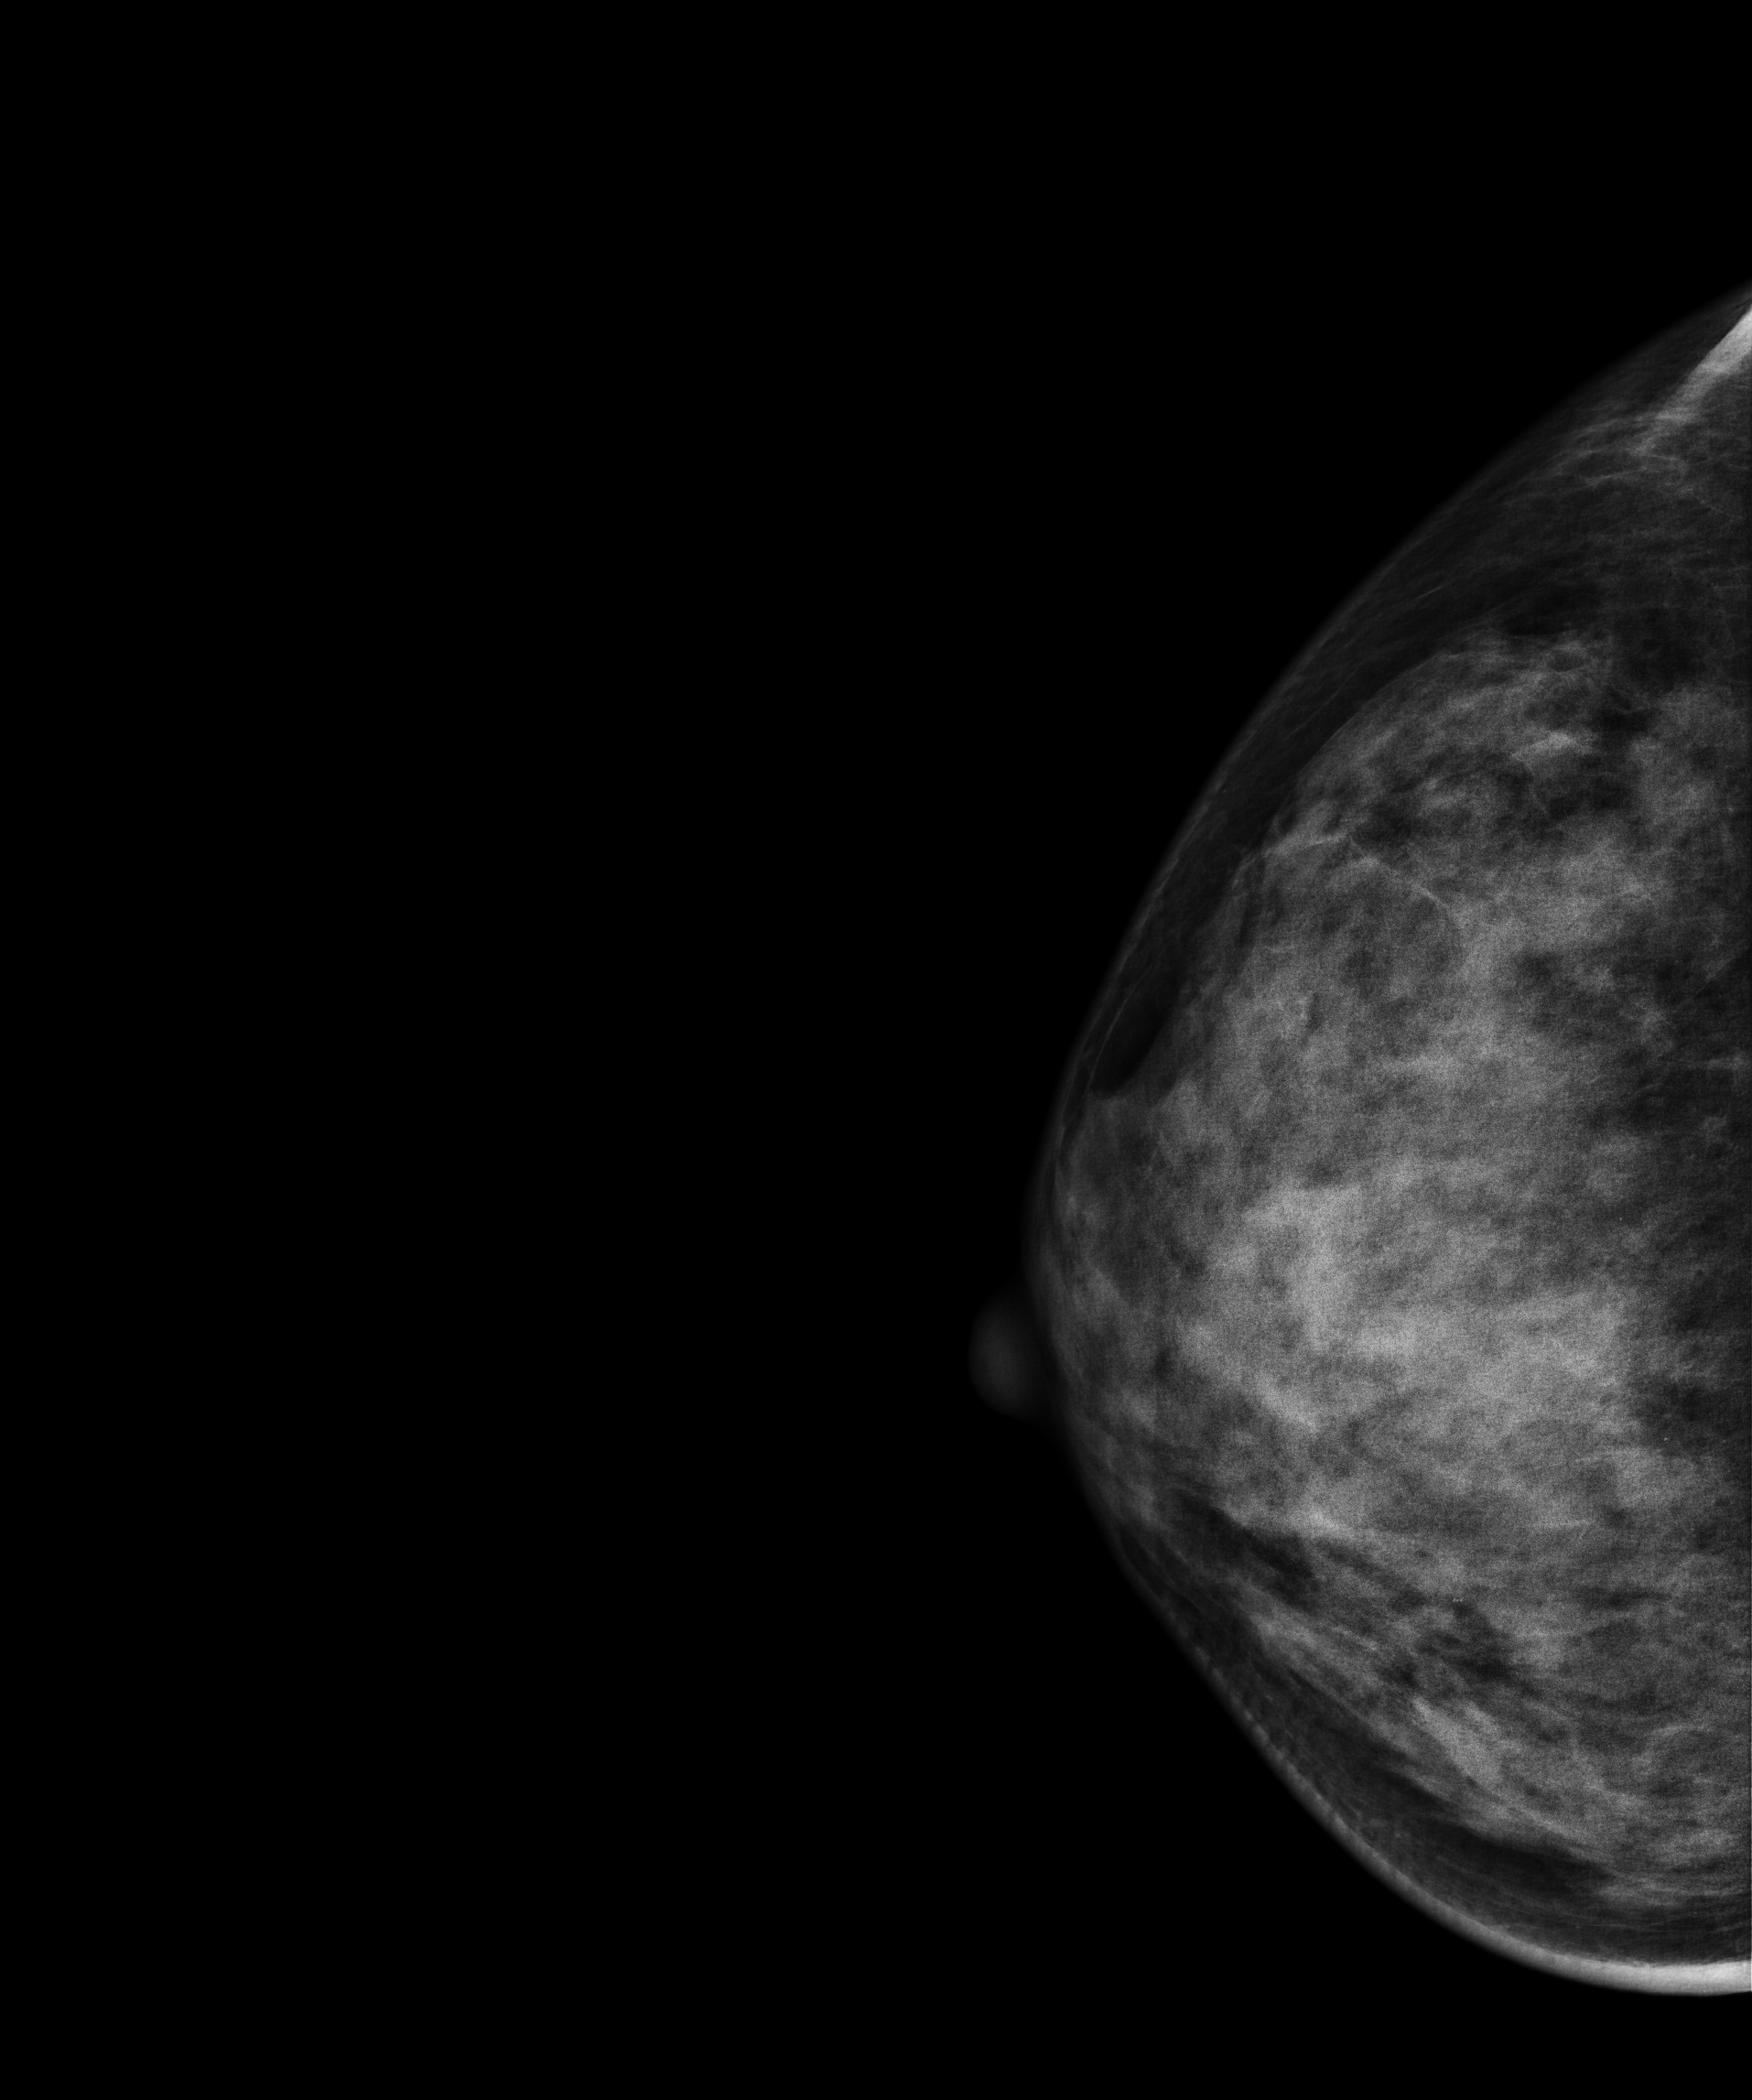
Mammogram — right CC. 41 y/o patient.
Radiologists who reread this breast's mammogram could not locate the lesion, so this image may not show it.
This breast has a mass, pathology-confirmed malignant.